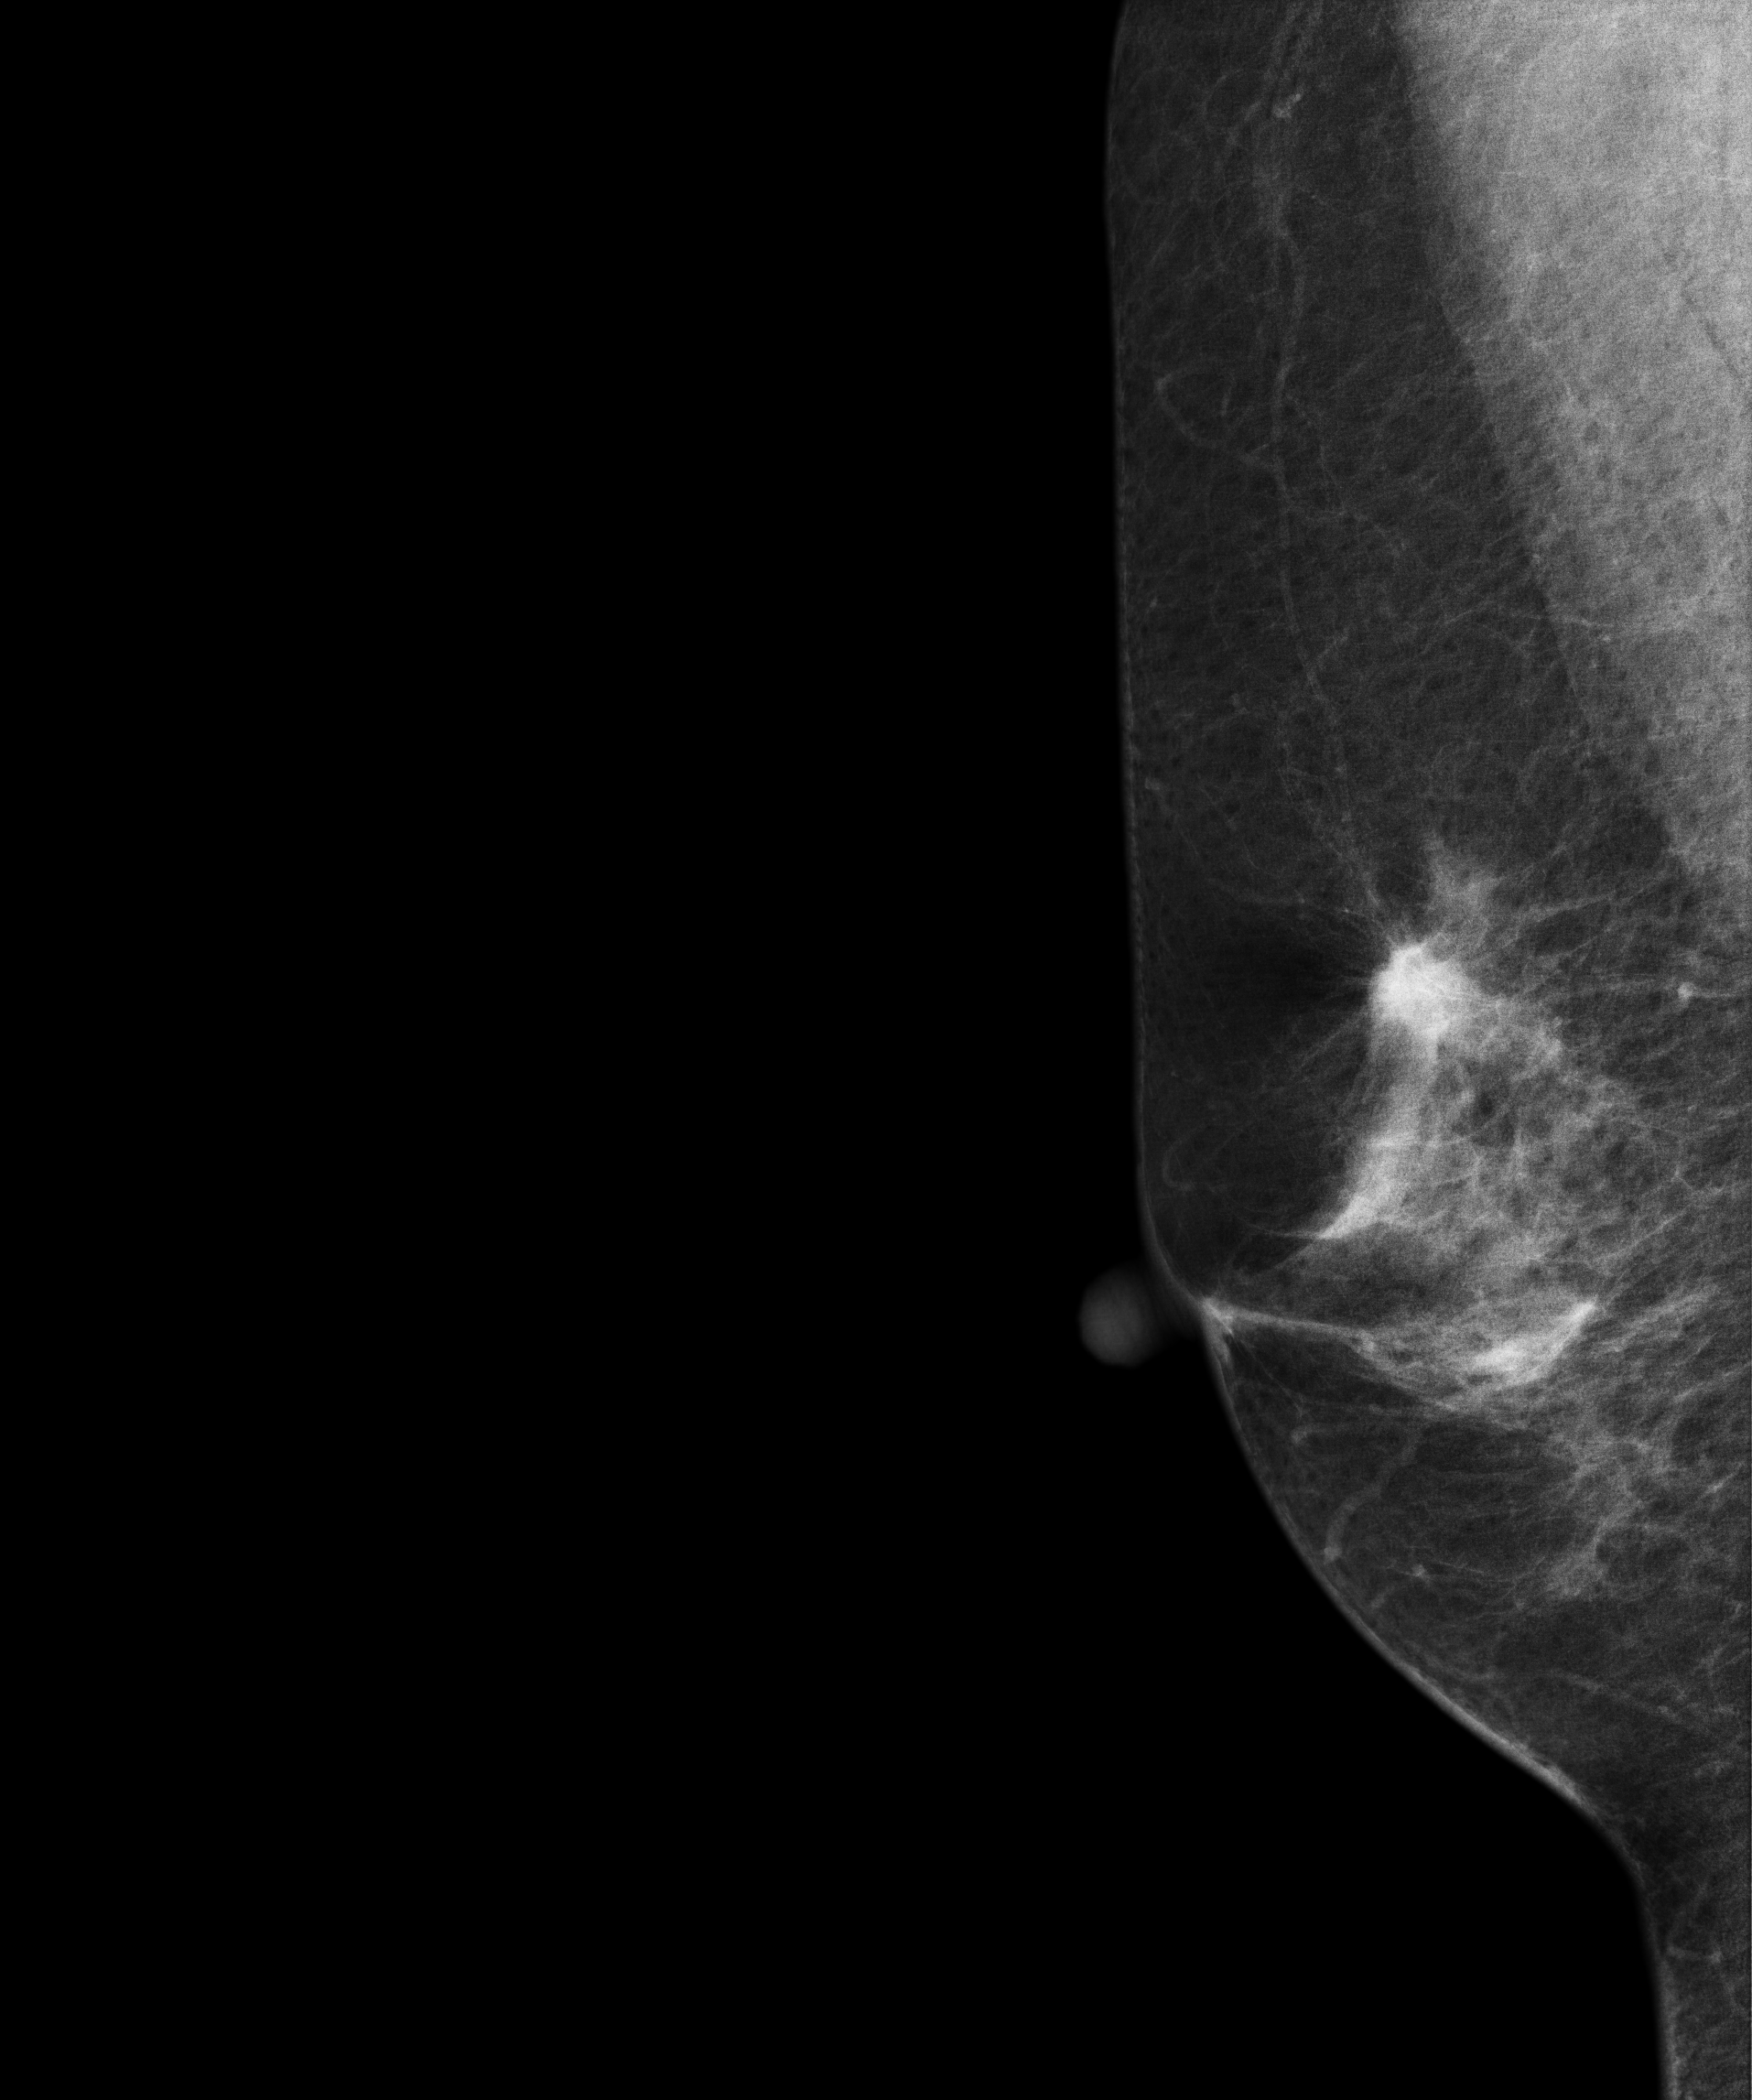
Mammogram, right breast, medio-lateral oblique view. Patient age 62.
This breast has a mass, histologically confirmed malignant.